MLO mammogram of the left breast. 43 y/o patient.
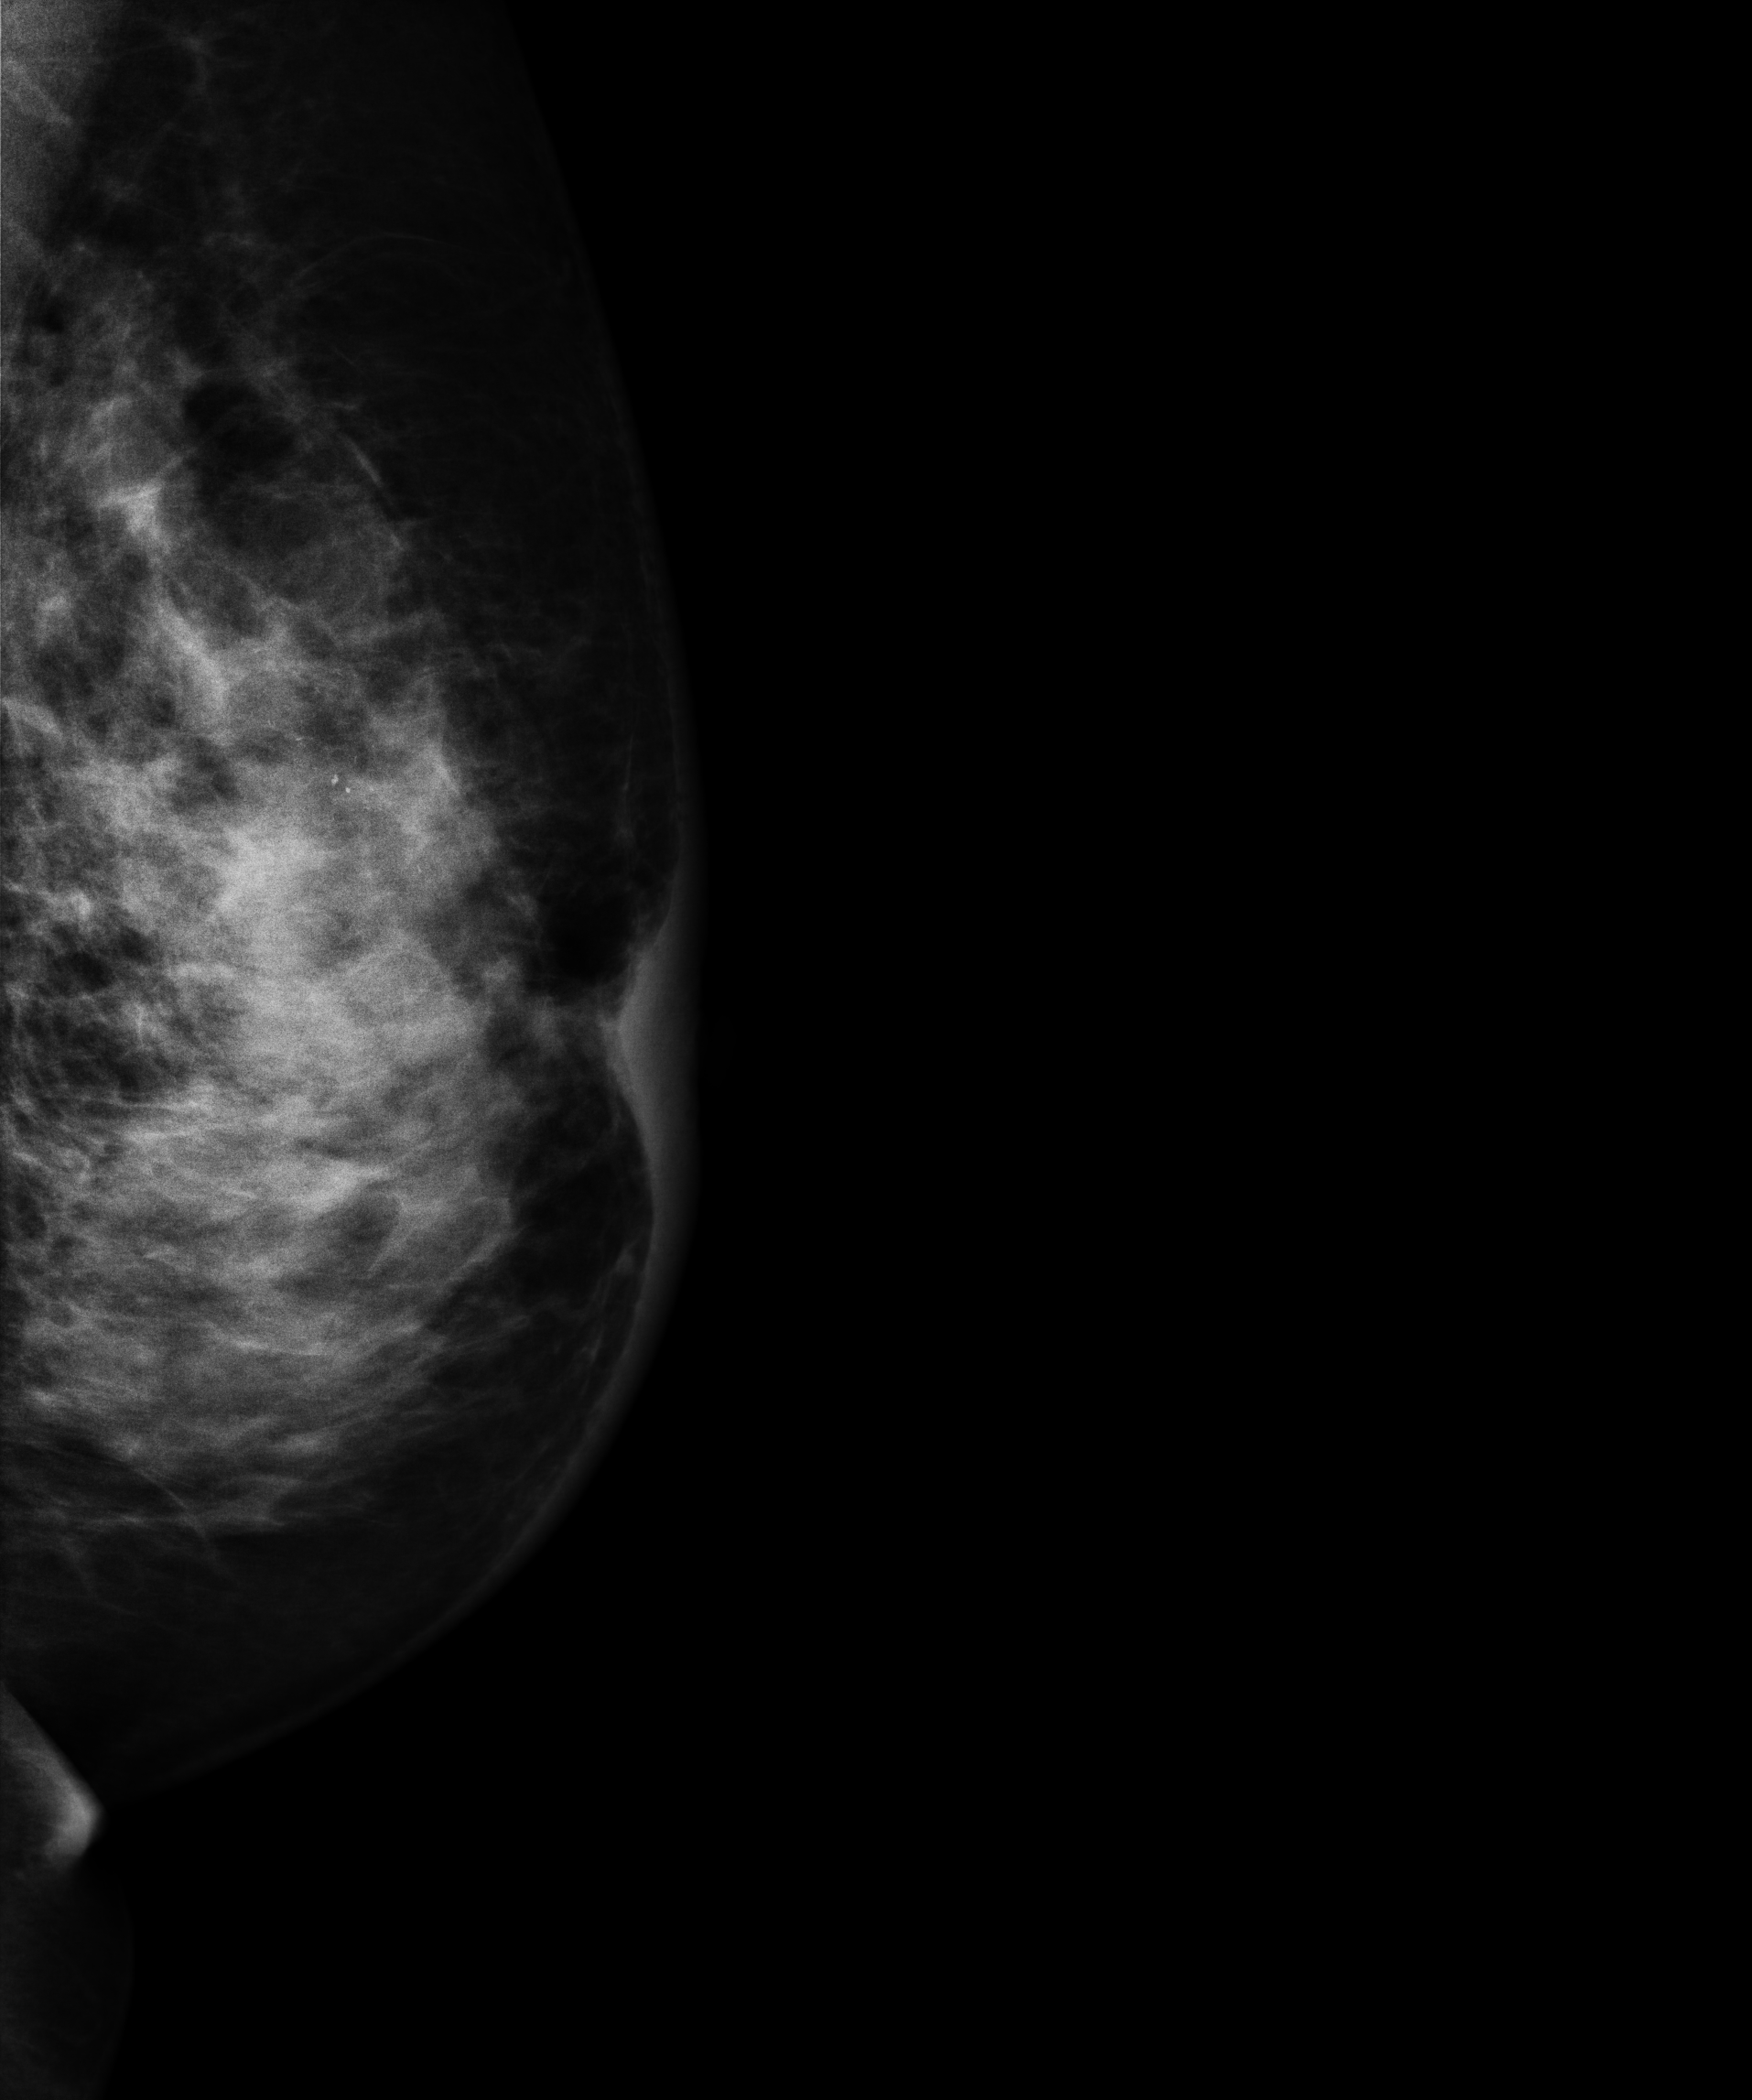
This breast has a mass and calcifications, histologically confirmed malignant. Molecular subtype: HER2-enriched.